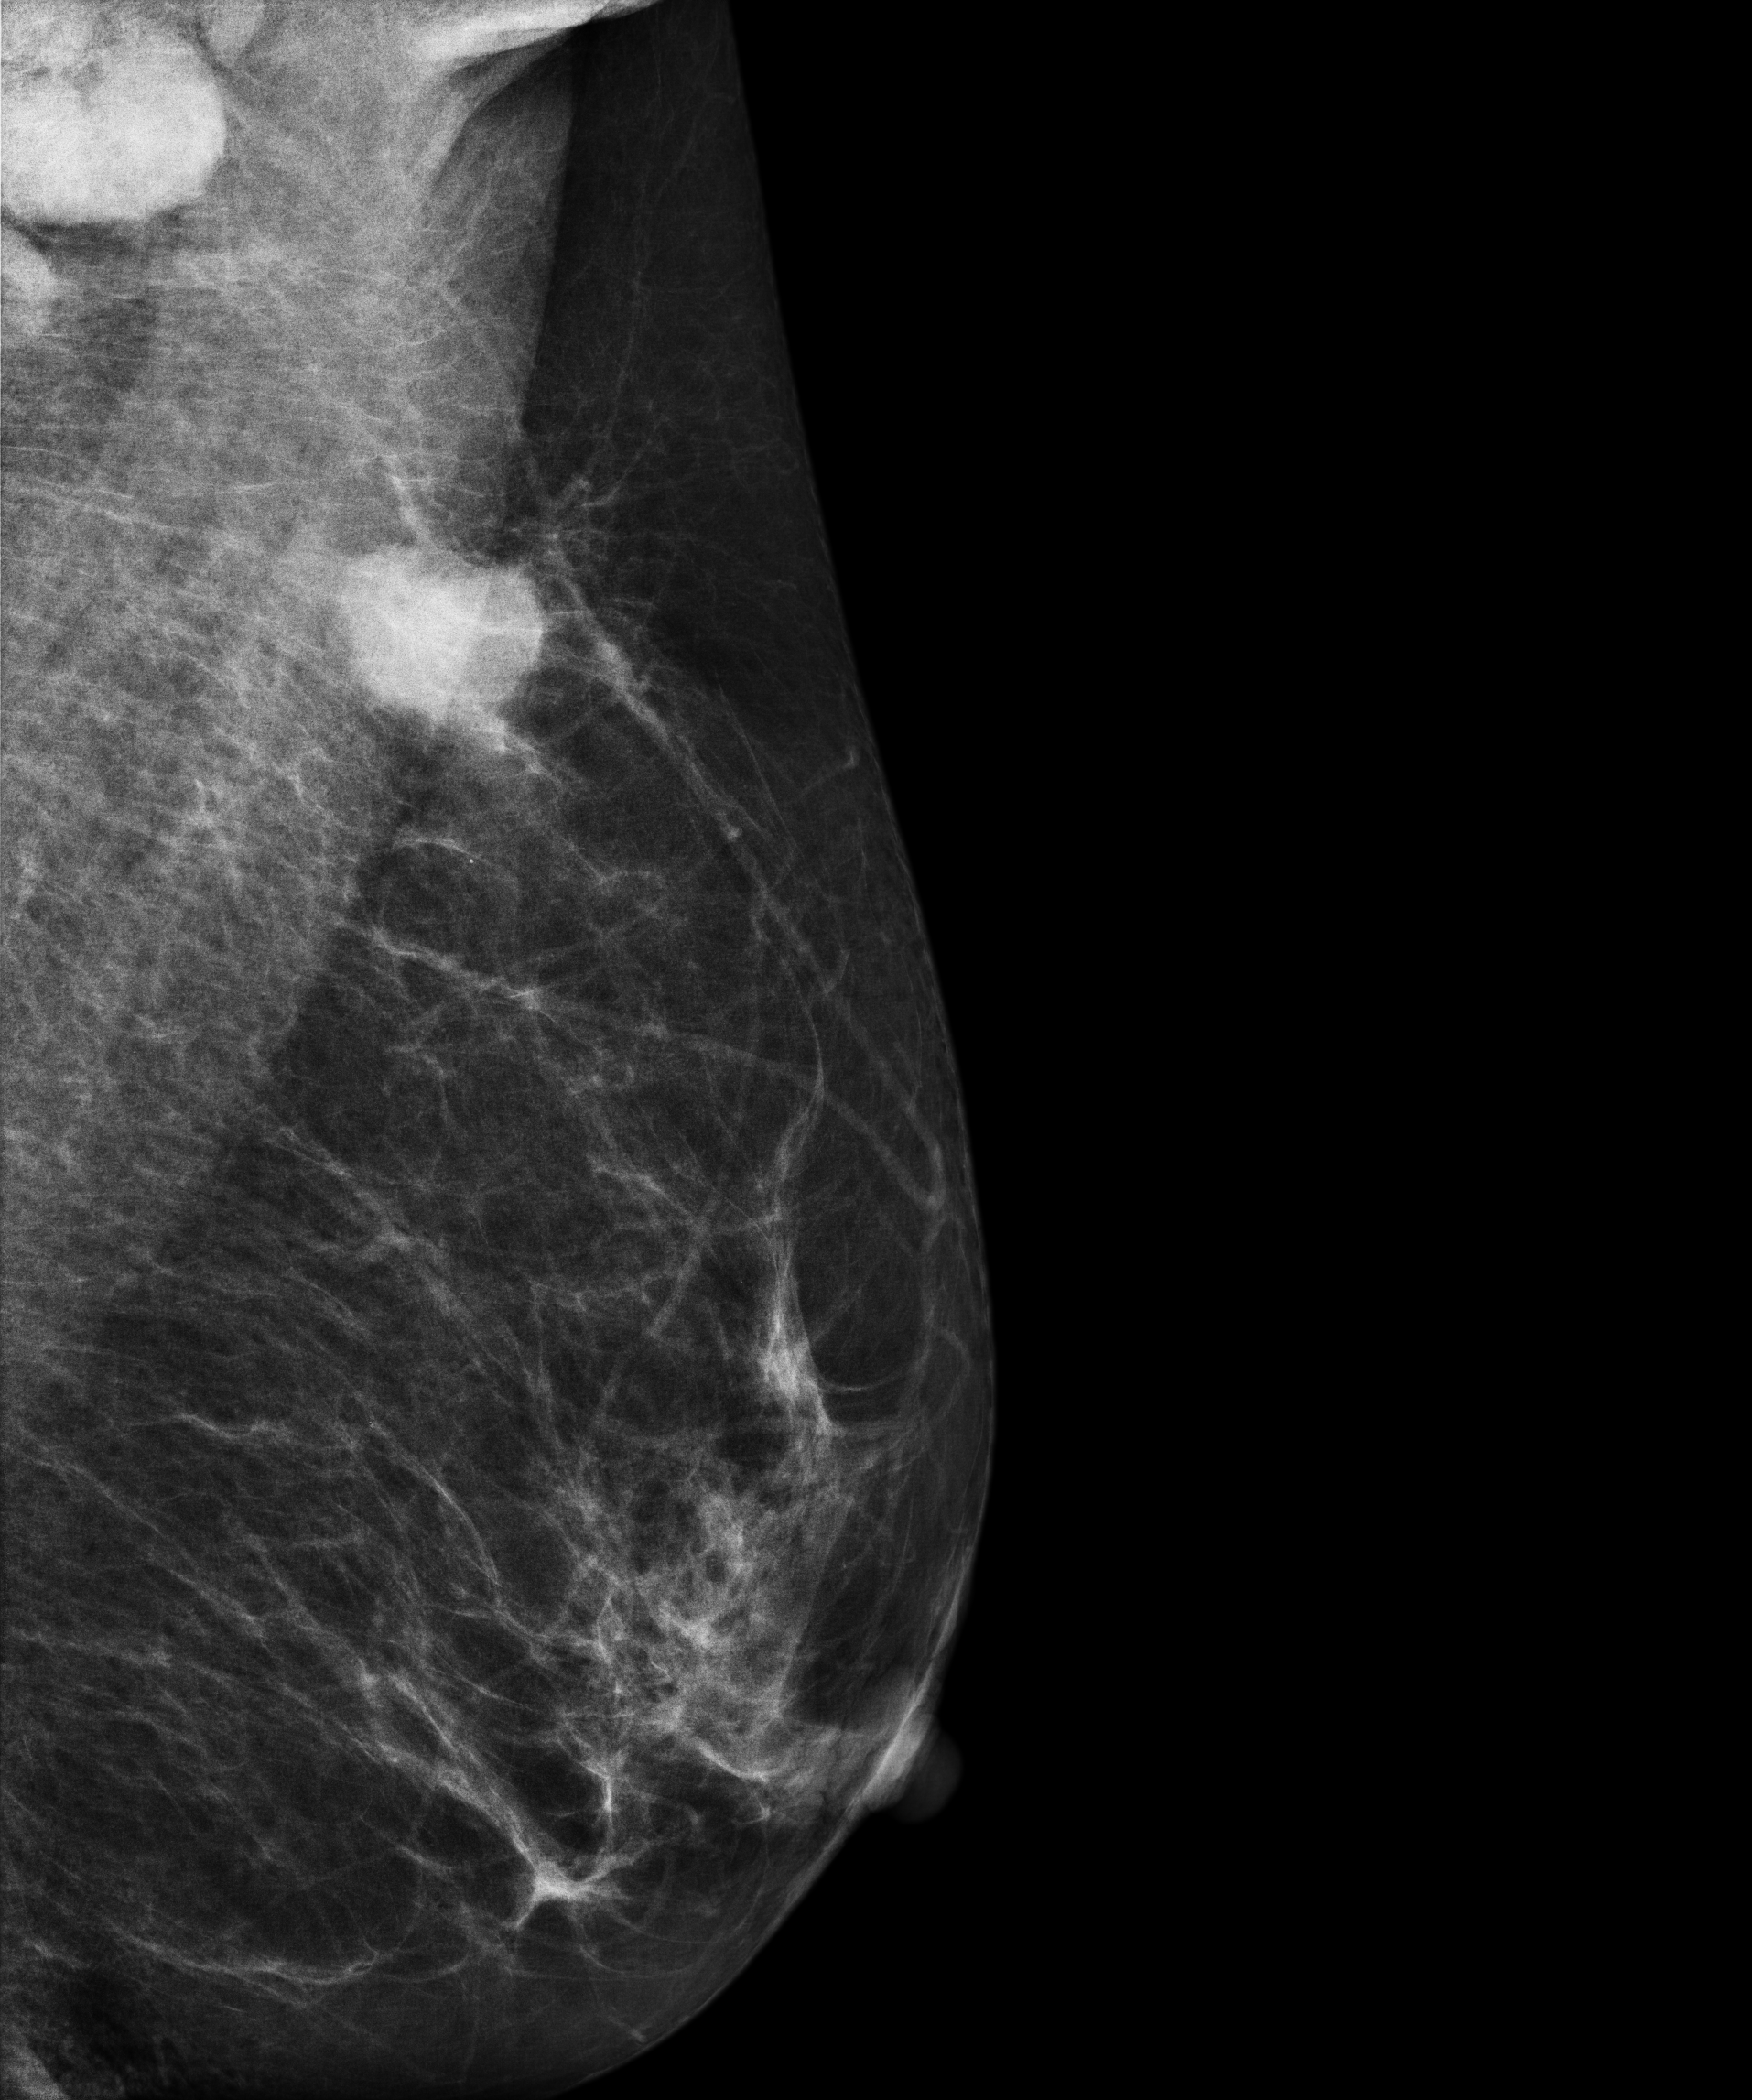
Mammogram, left breast, MLO view. Patient age 70.
This breast has a mass, biopsy-proven malignant. Molecular subtype: triple-negative.